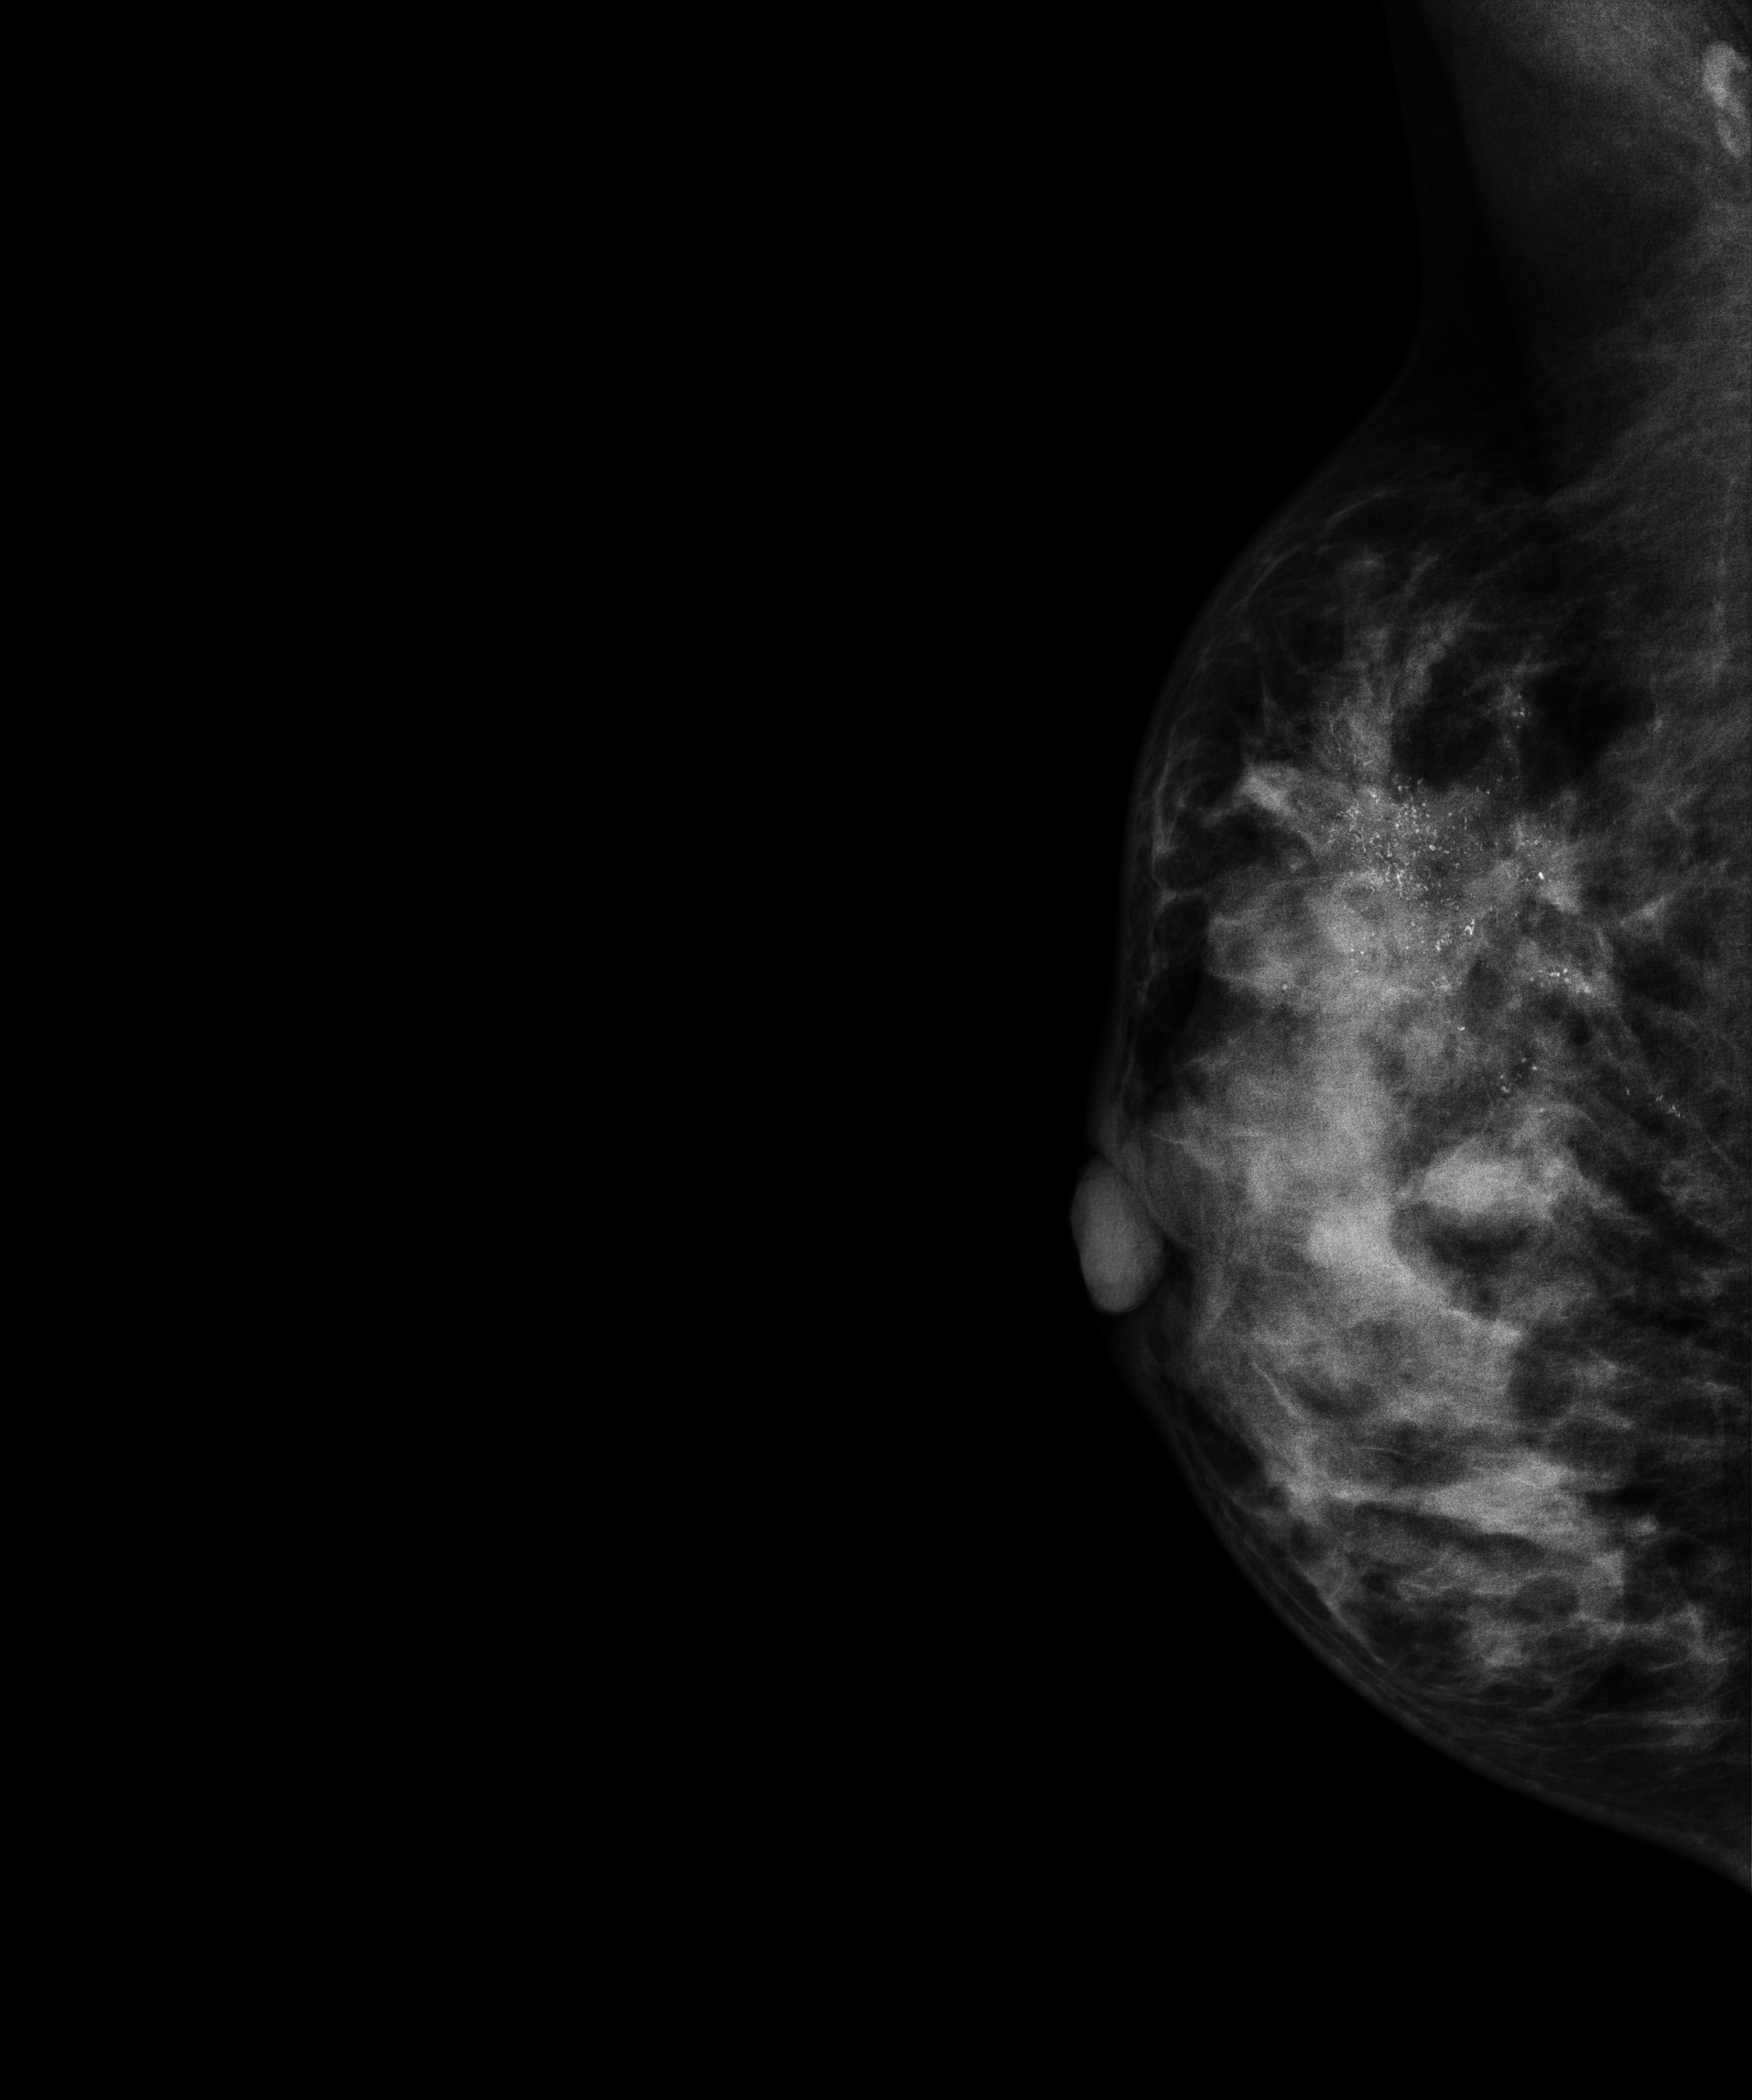
Mammogram, right breast, medio-lateral oblique view. 41-year-old patient.
This breast has calcifications, biopsy-confirmed malignant. Molecular subtype: luminal A.